Digital mammography. Right breast, cranio-caudal projection. Patient age 41.
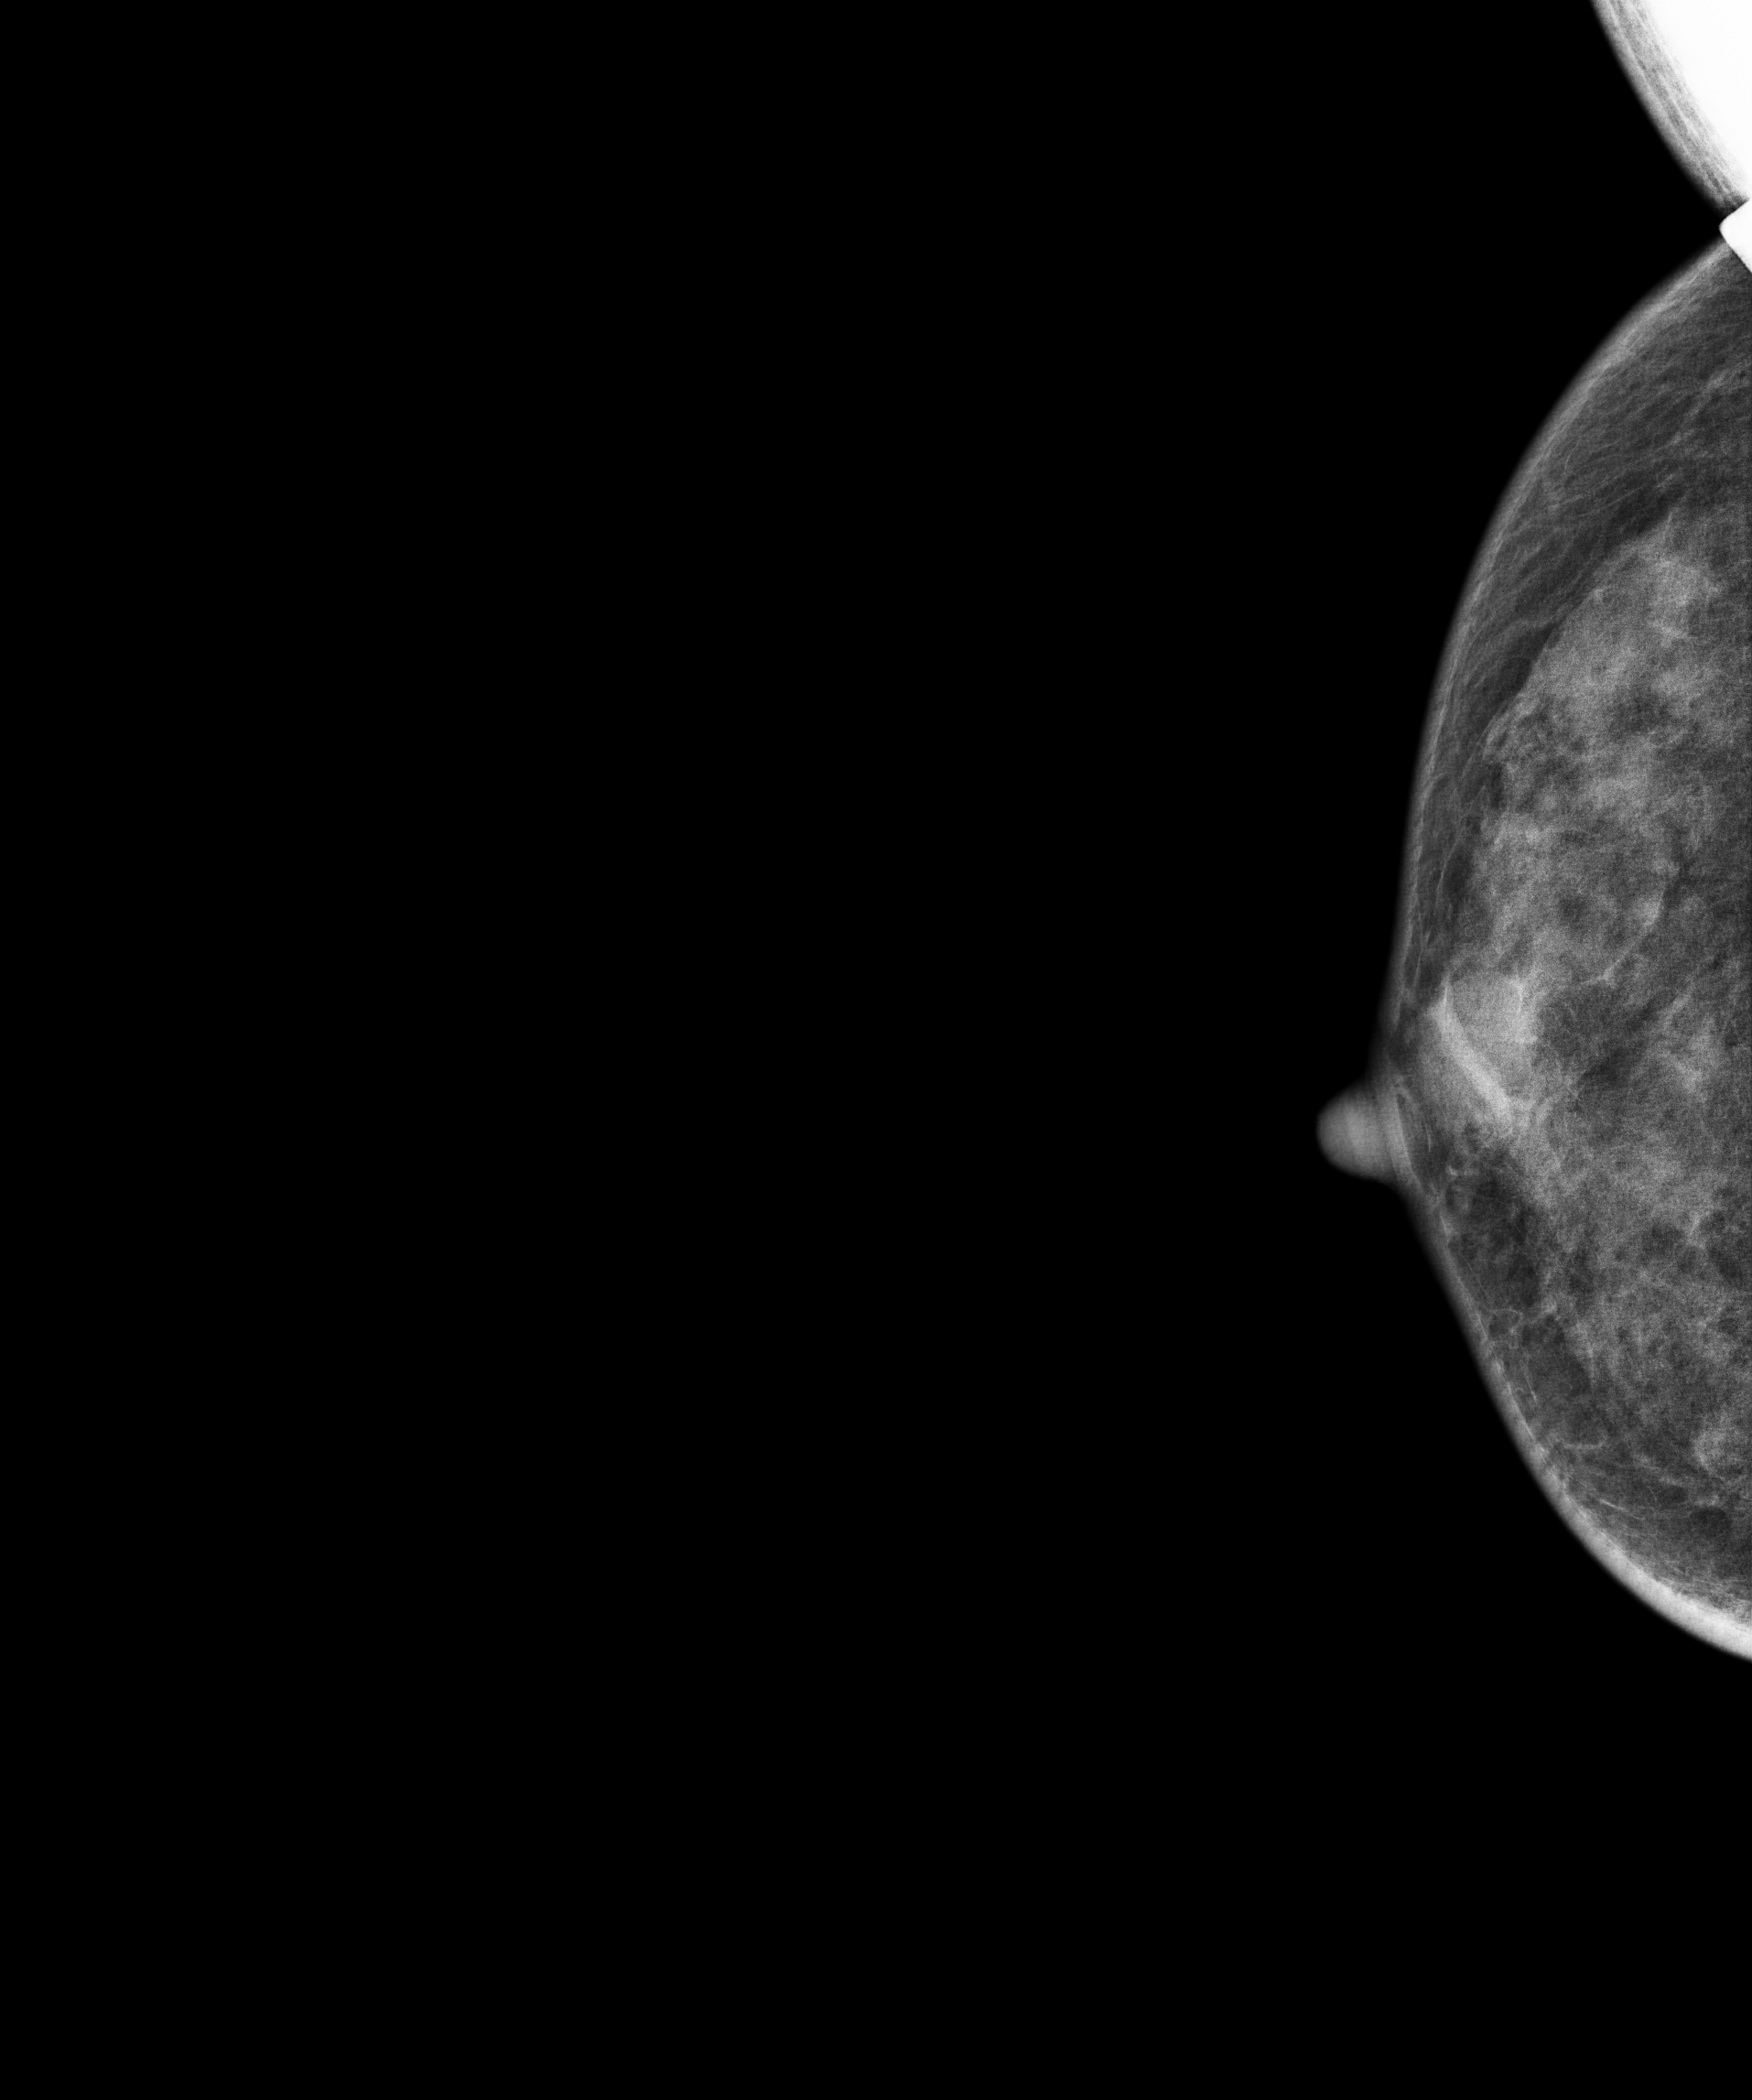
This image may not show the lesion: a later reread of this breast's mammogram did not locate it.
This breast has a mass, pathology-confirmed benign.